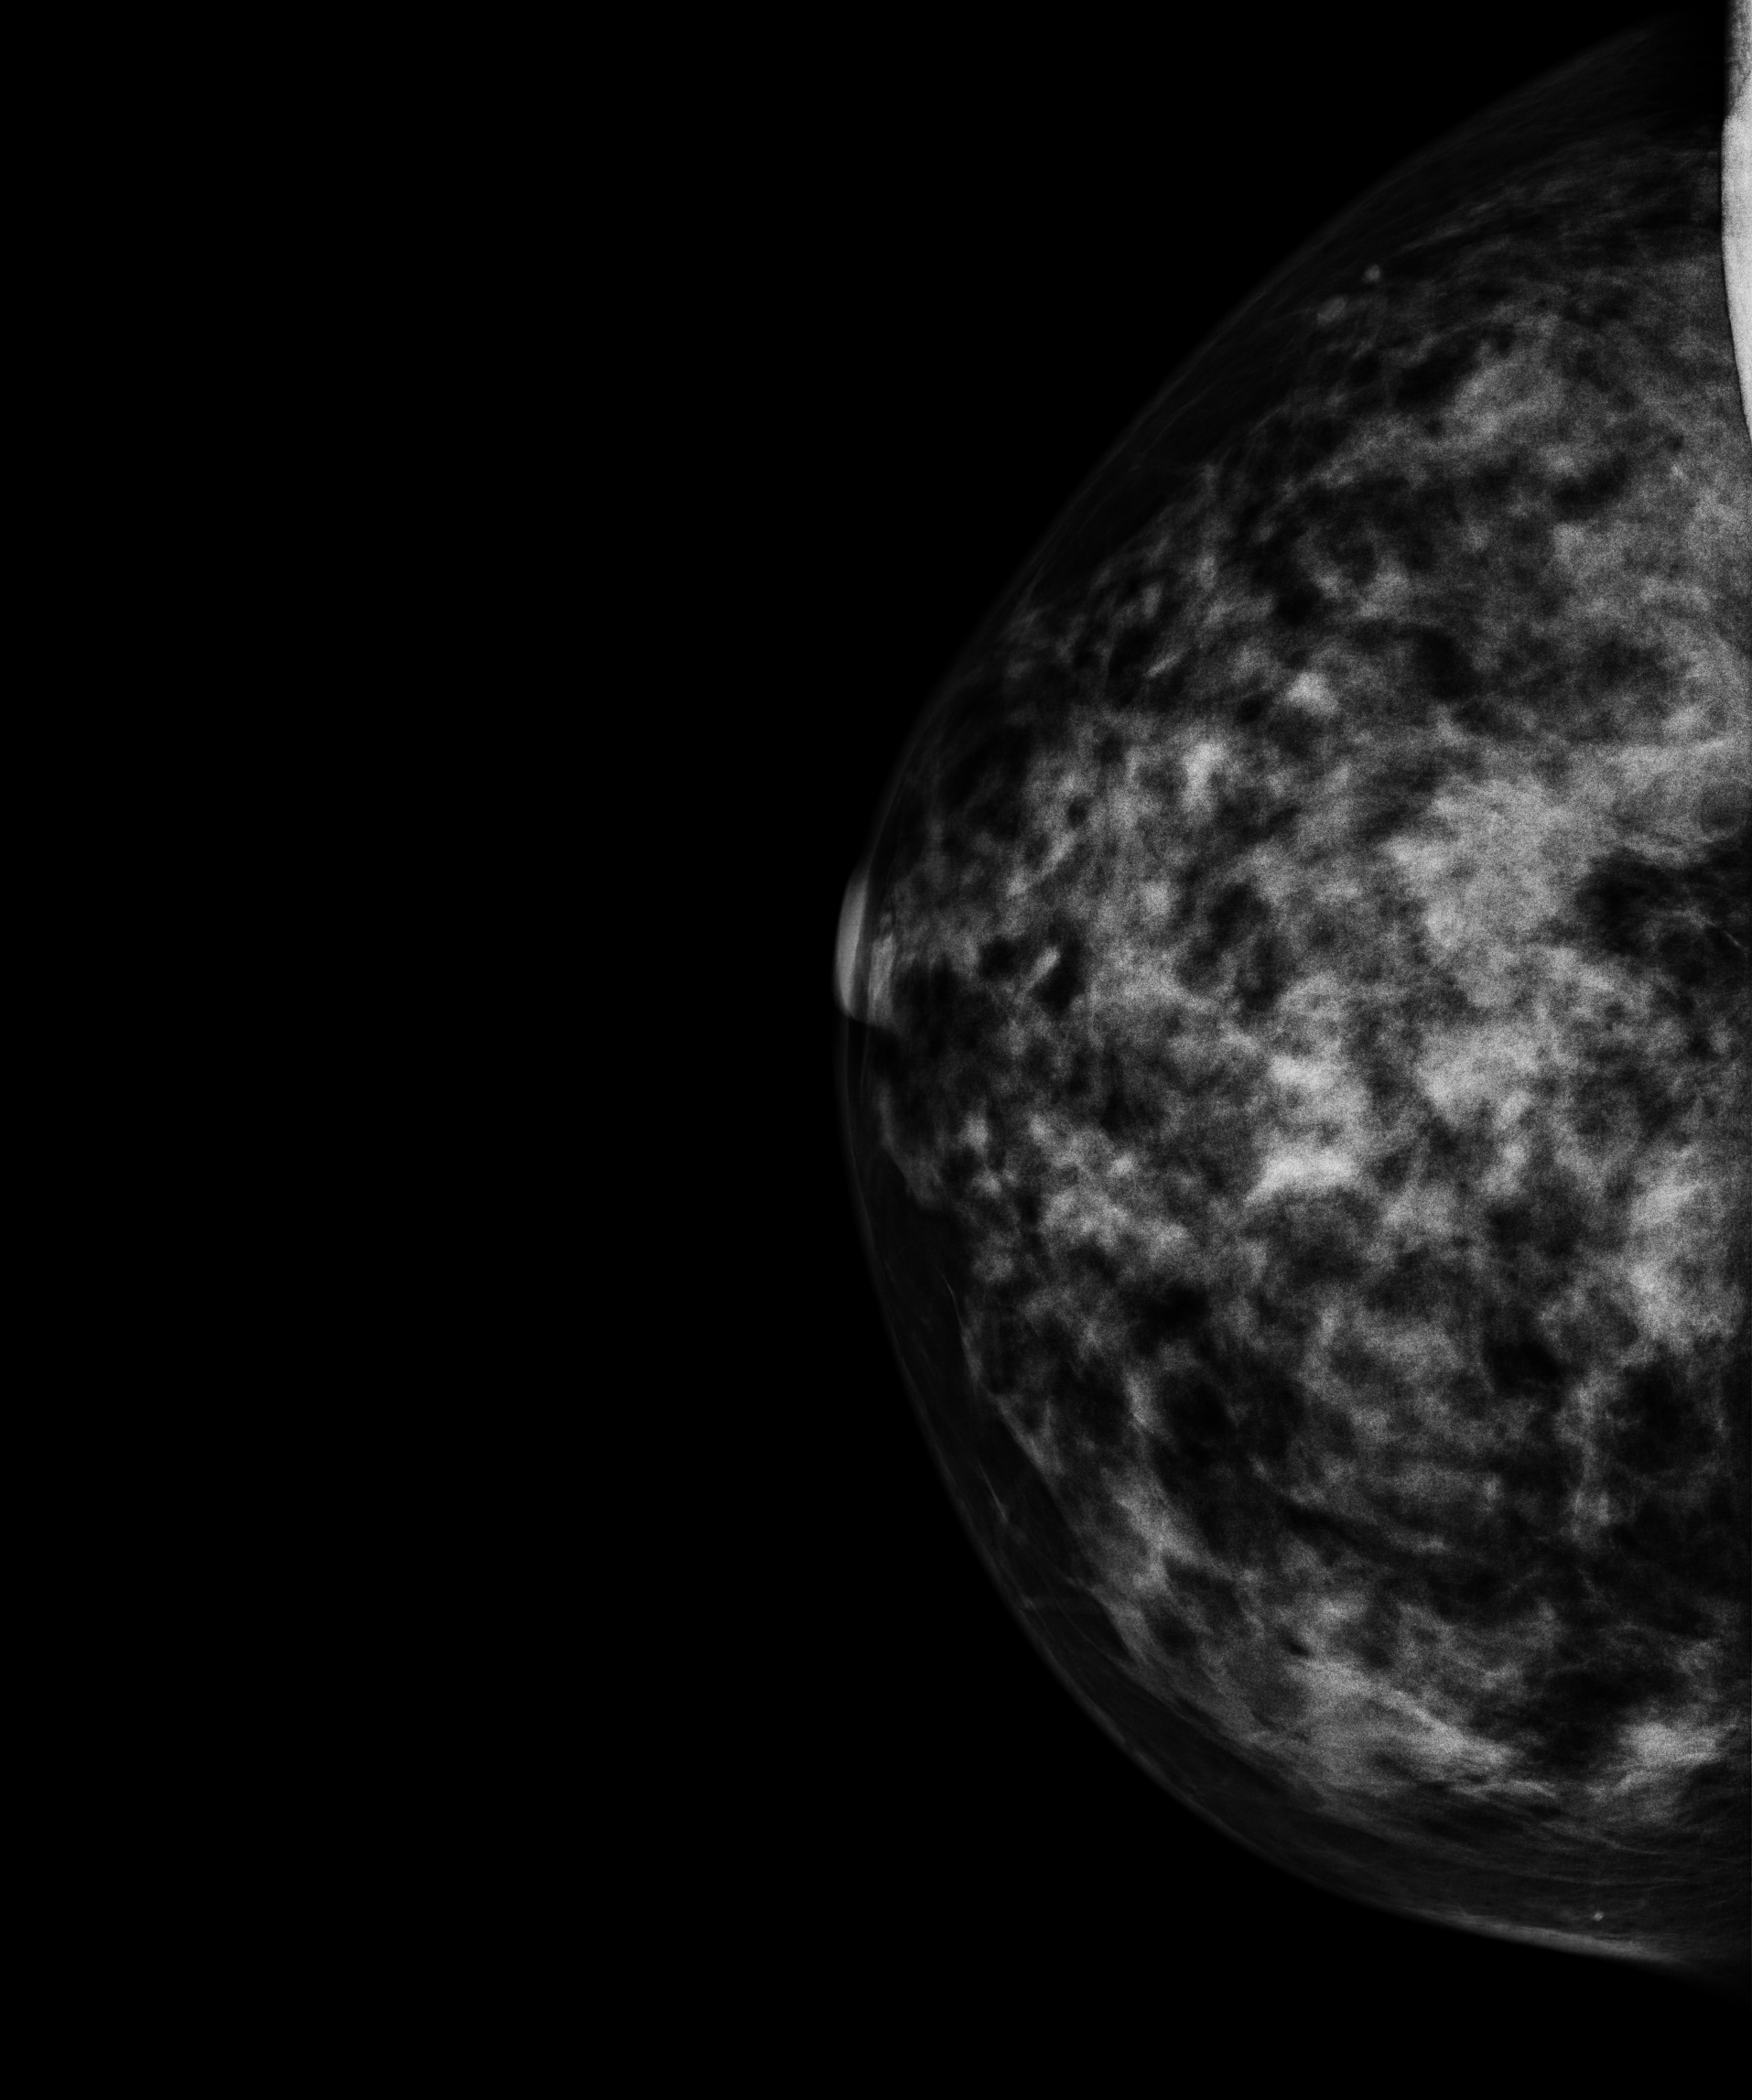
CC mammogram of the right breast. Patient age 60.
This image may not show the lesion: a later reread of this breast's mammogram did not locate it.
This breast has a mass, biopsy-confirmed benign.